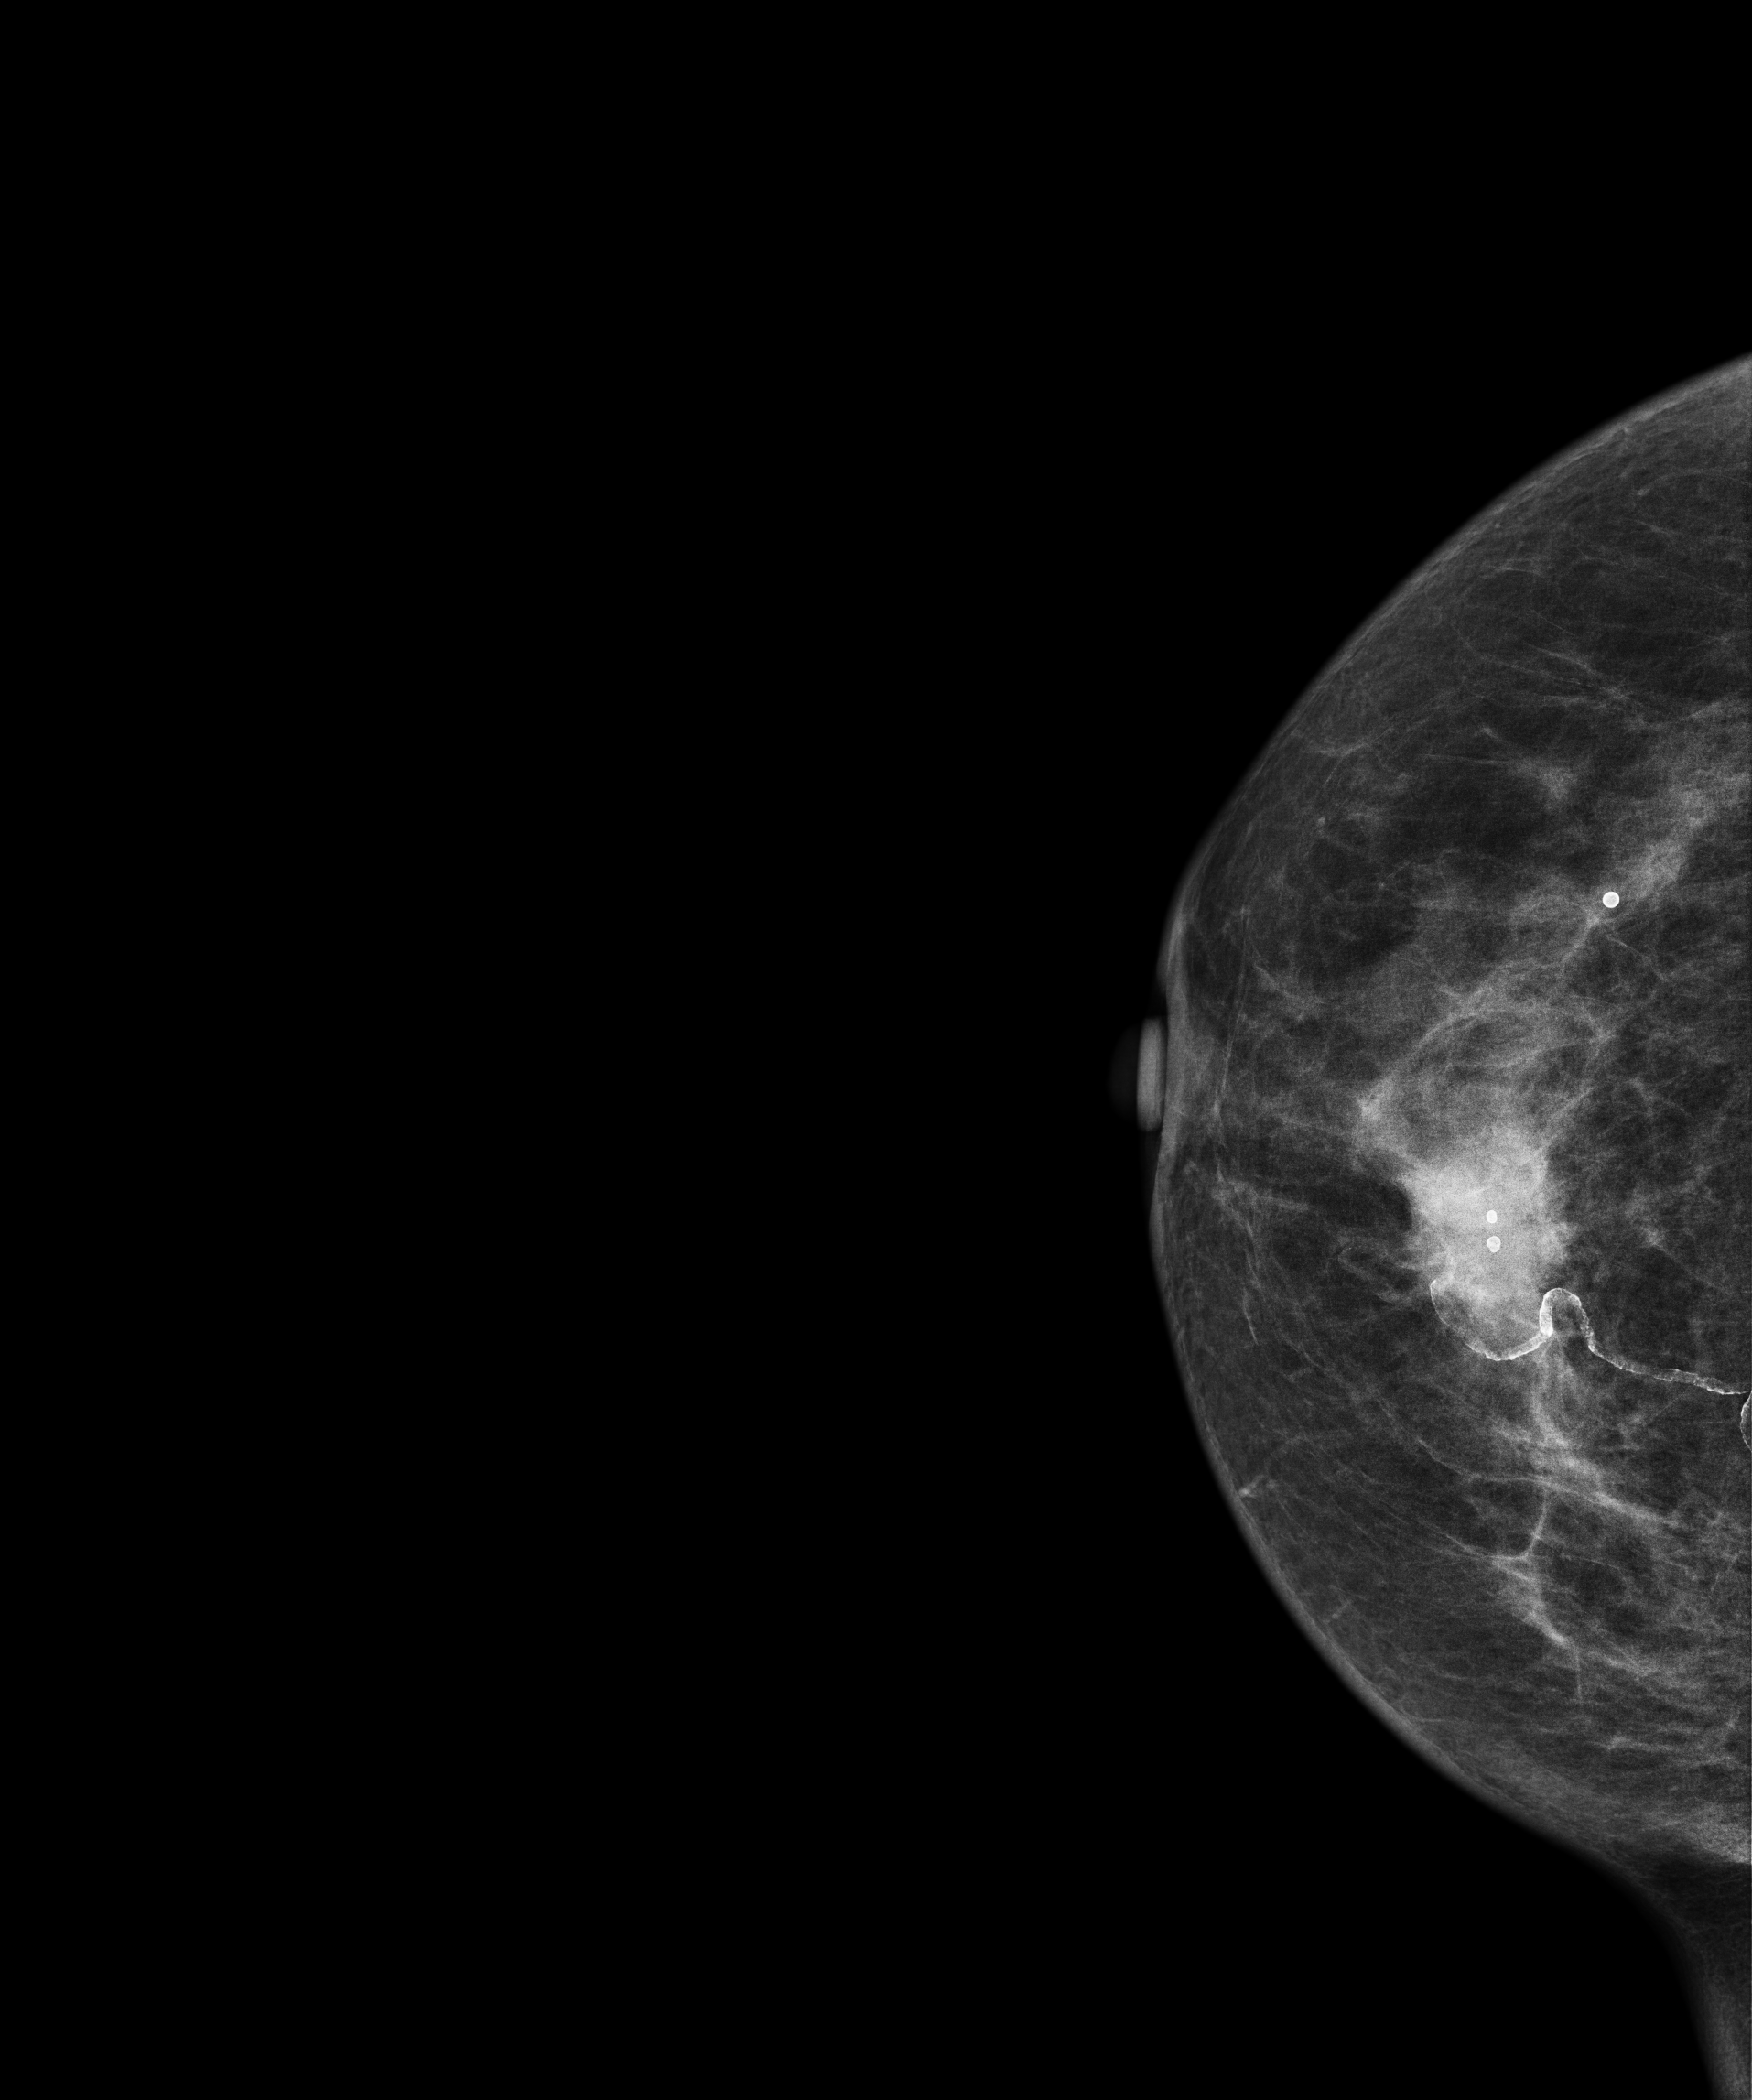
Digital mammography. Right breast, CC projection. 74-year-old patient.
This breast has a mass and calcifications, biopsy-confirmed malignant. Molecular subtype: luminal A.